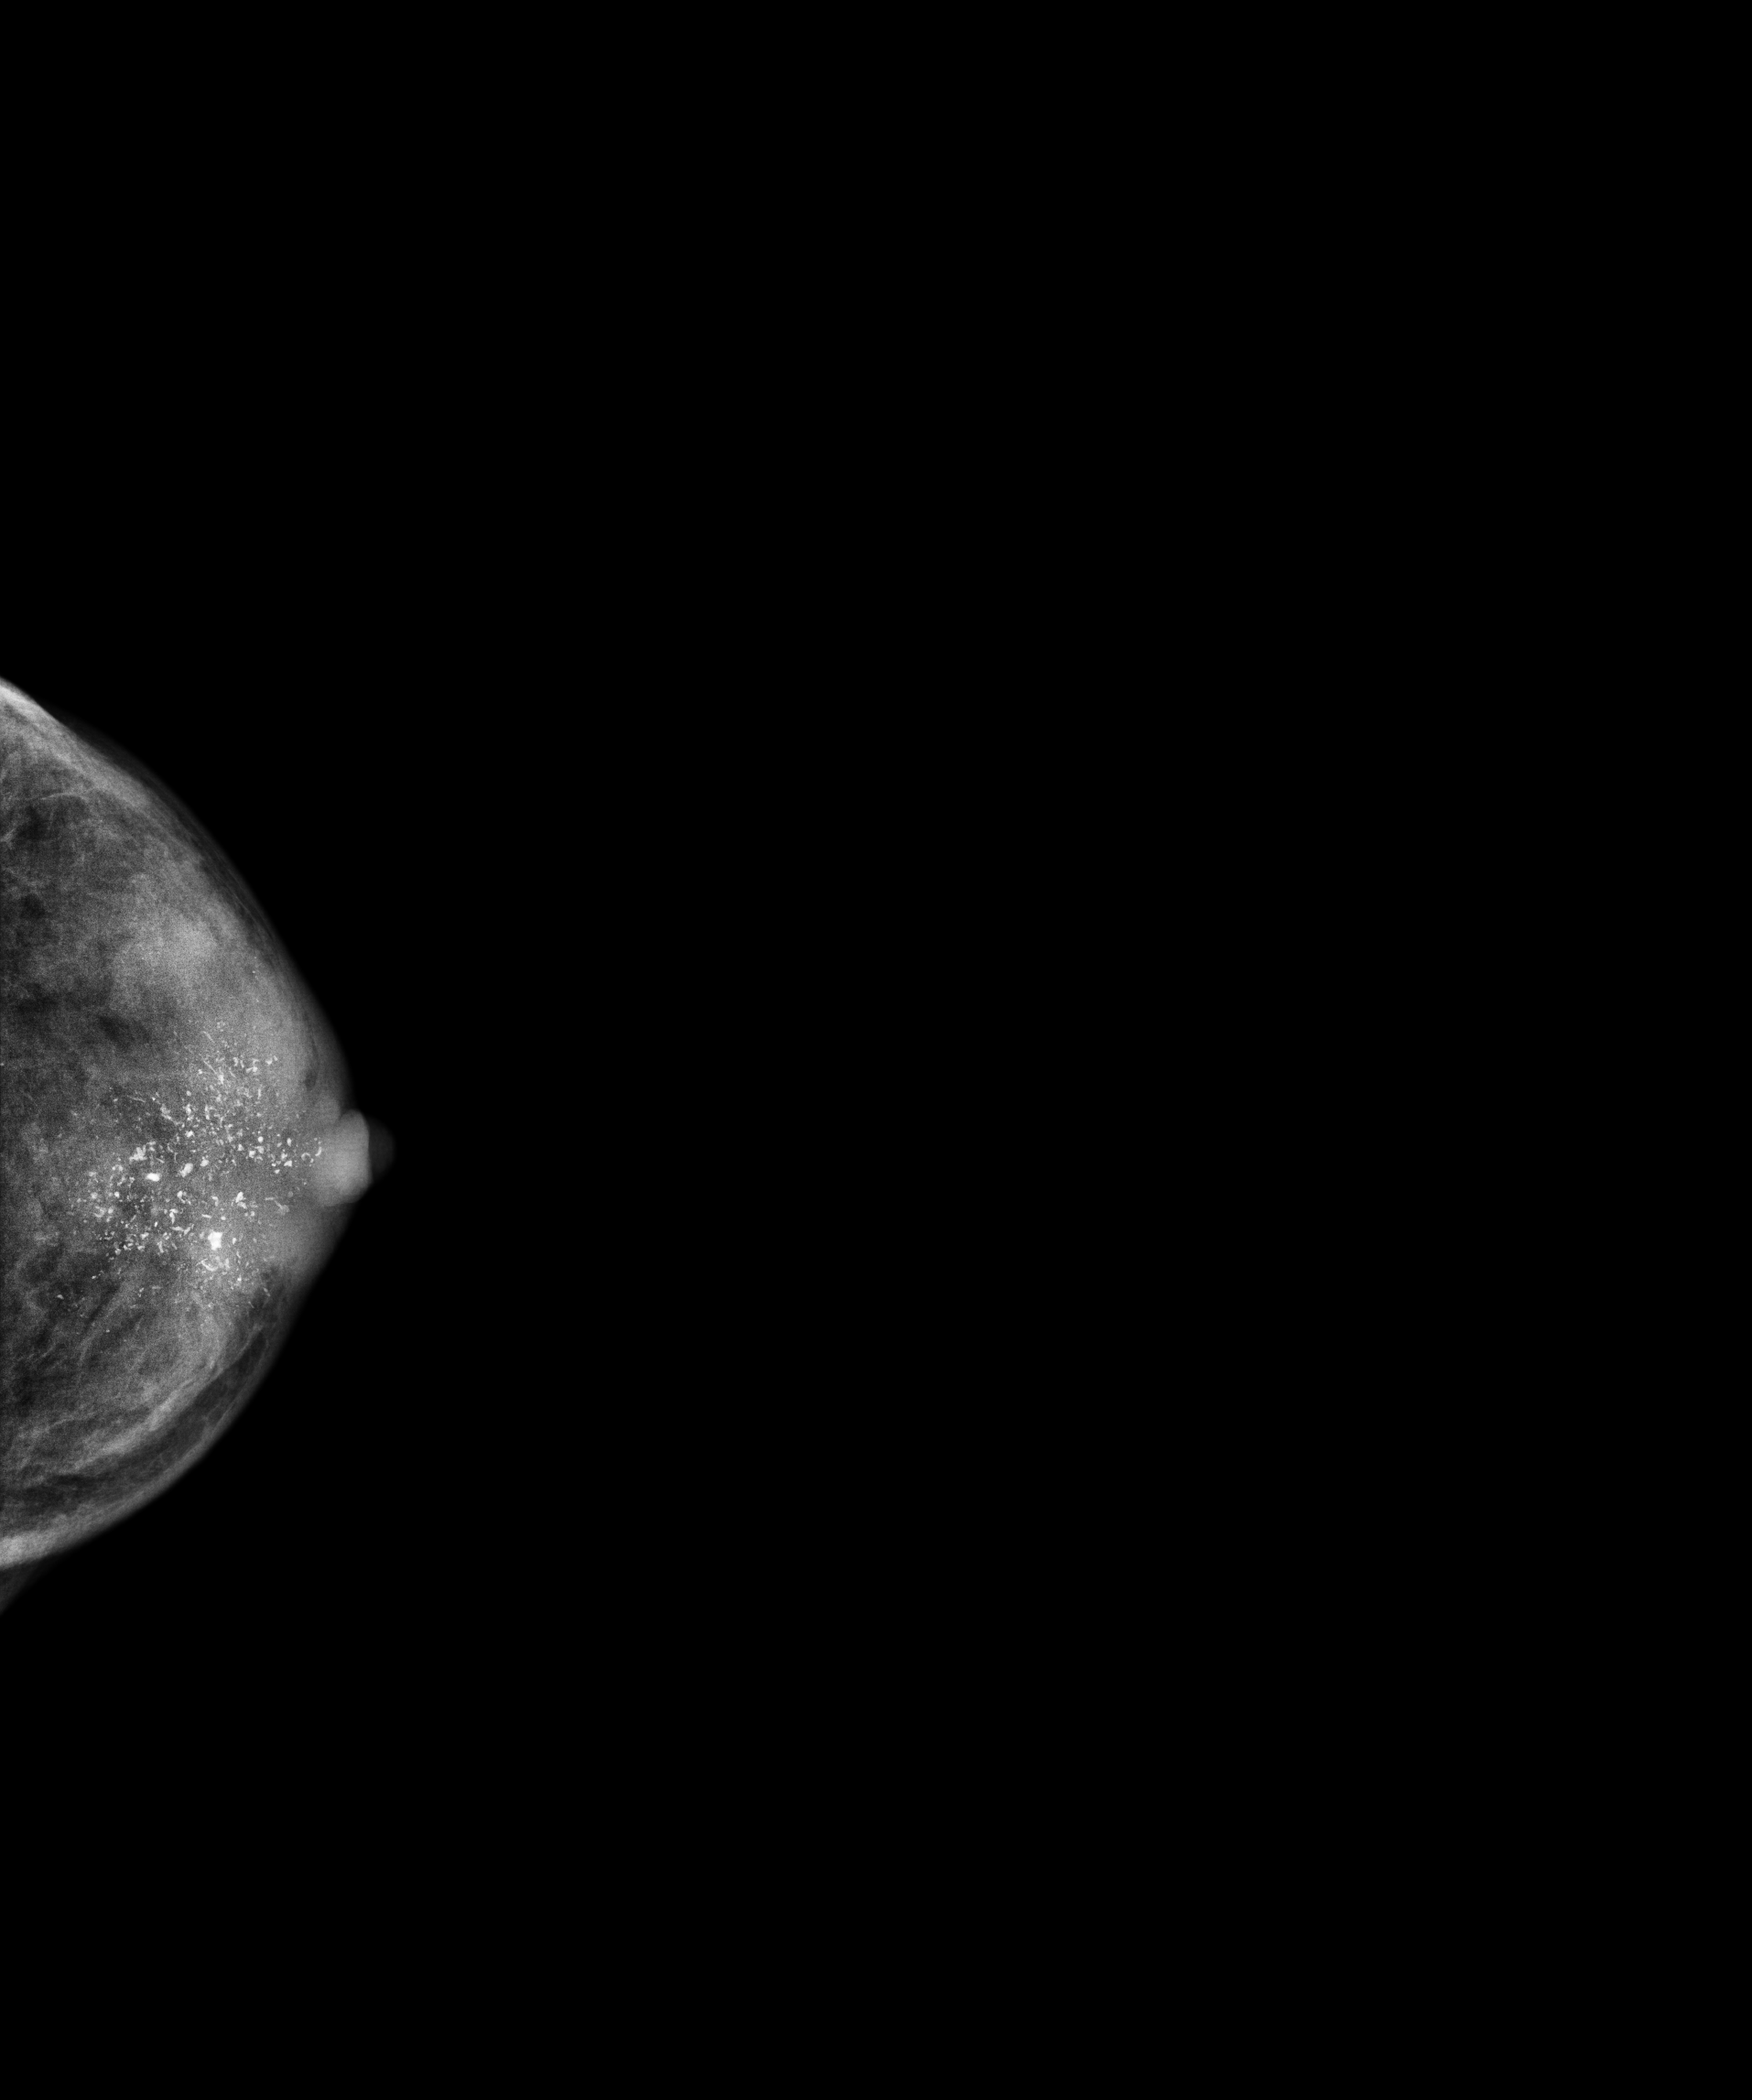
Digital mammography. Left breast, CC projection. Patient age 44.
This breast has calcifications, biopsy-proven malignant. Molecular subtype: luminal B.